Mammogram, left breast, medio-lateral oblique view. 64-year-old patient.
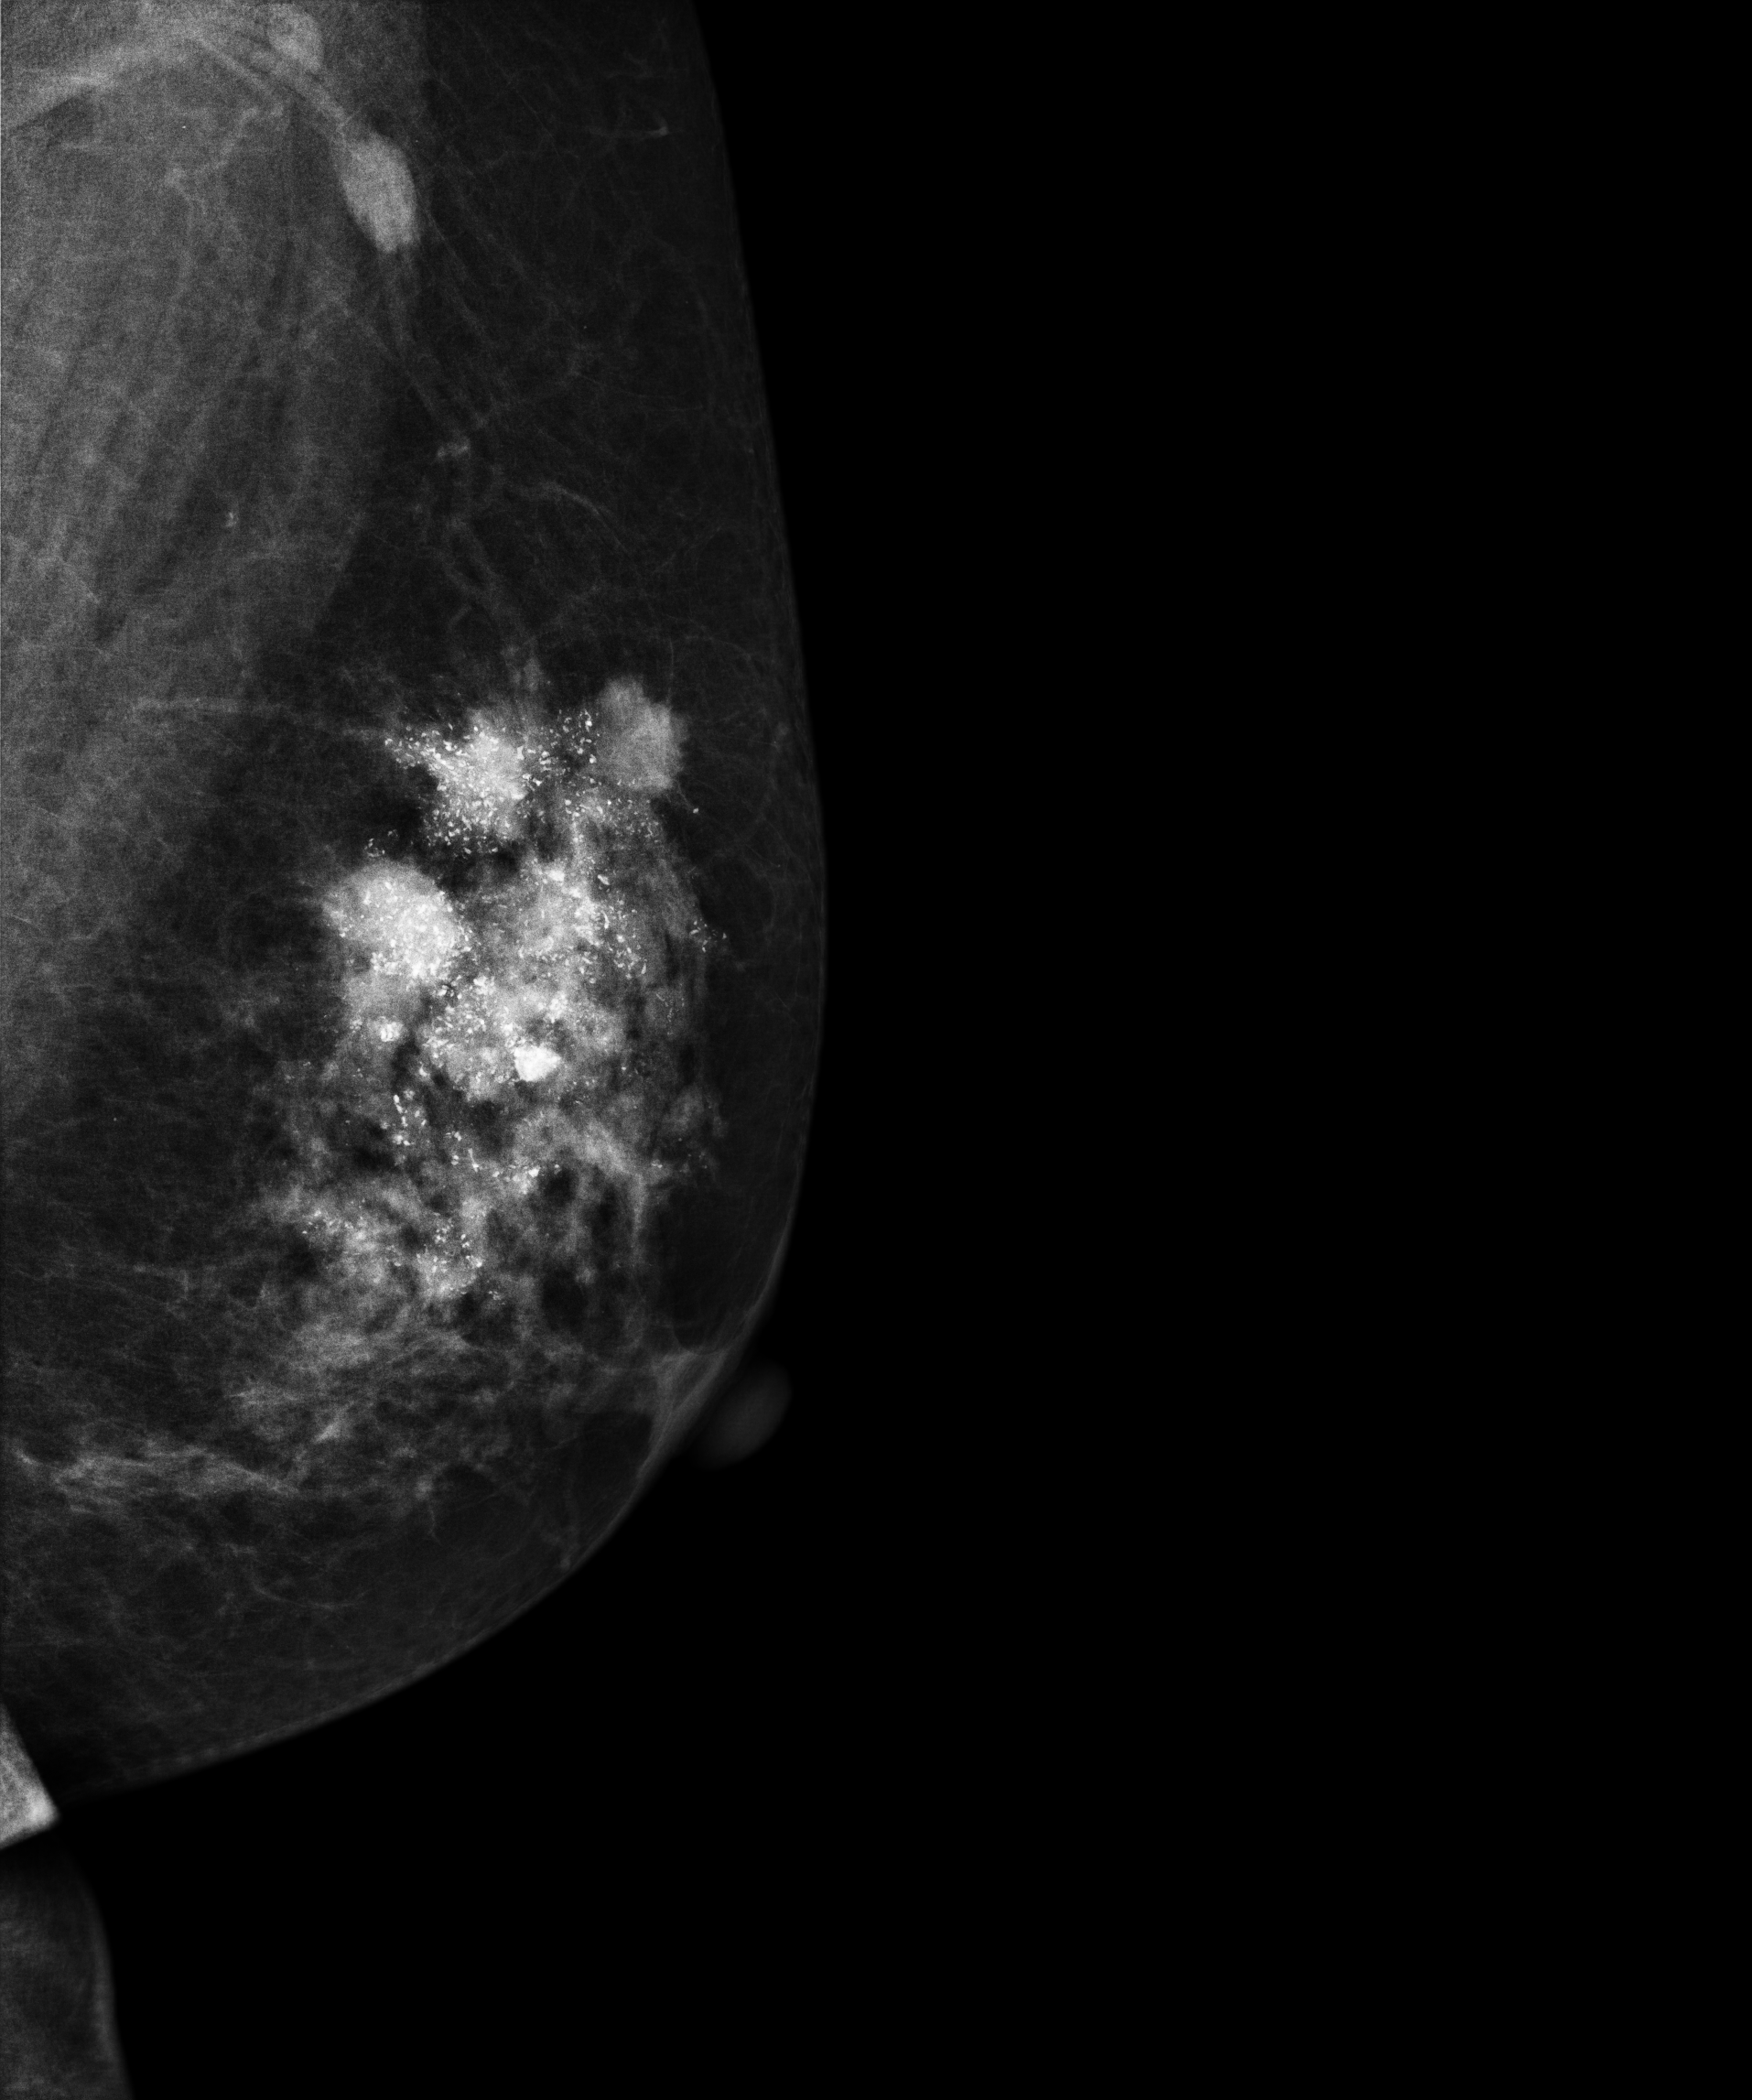
This breast has a mass and calcifications, biopsy-confirmed malignant.